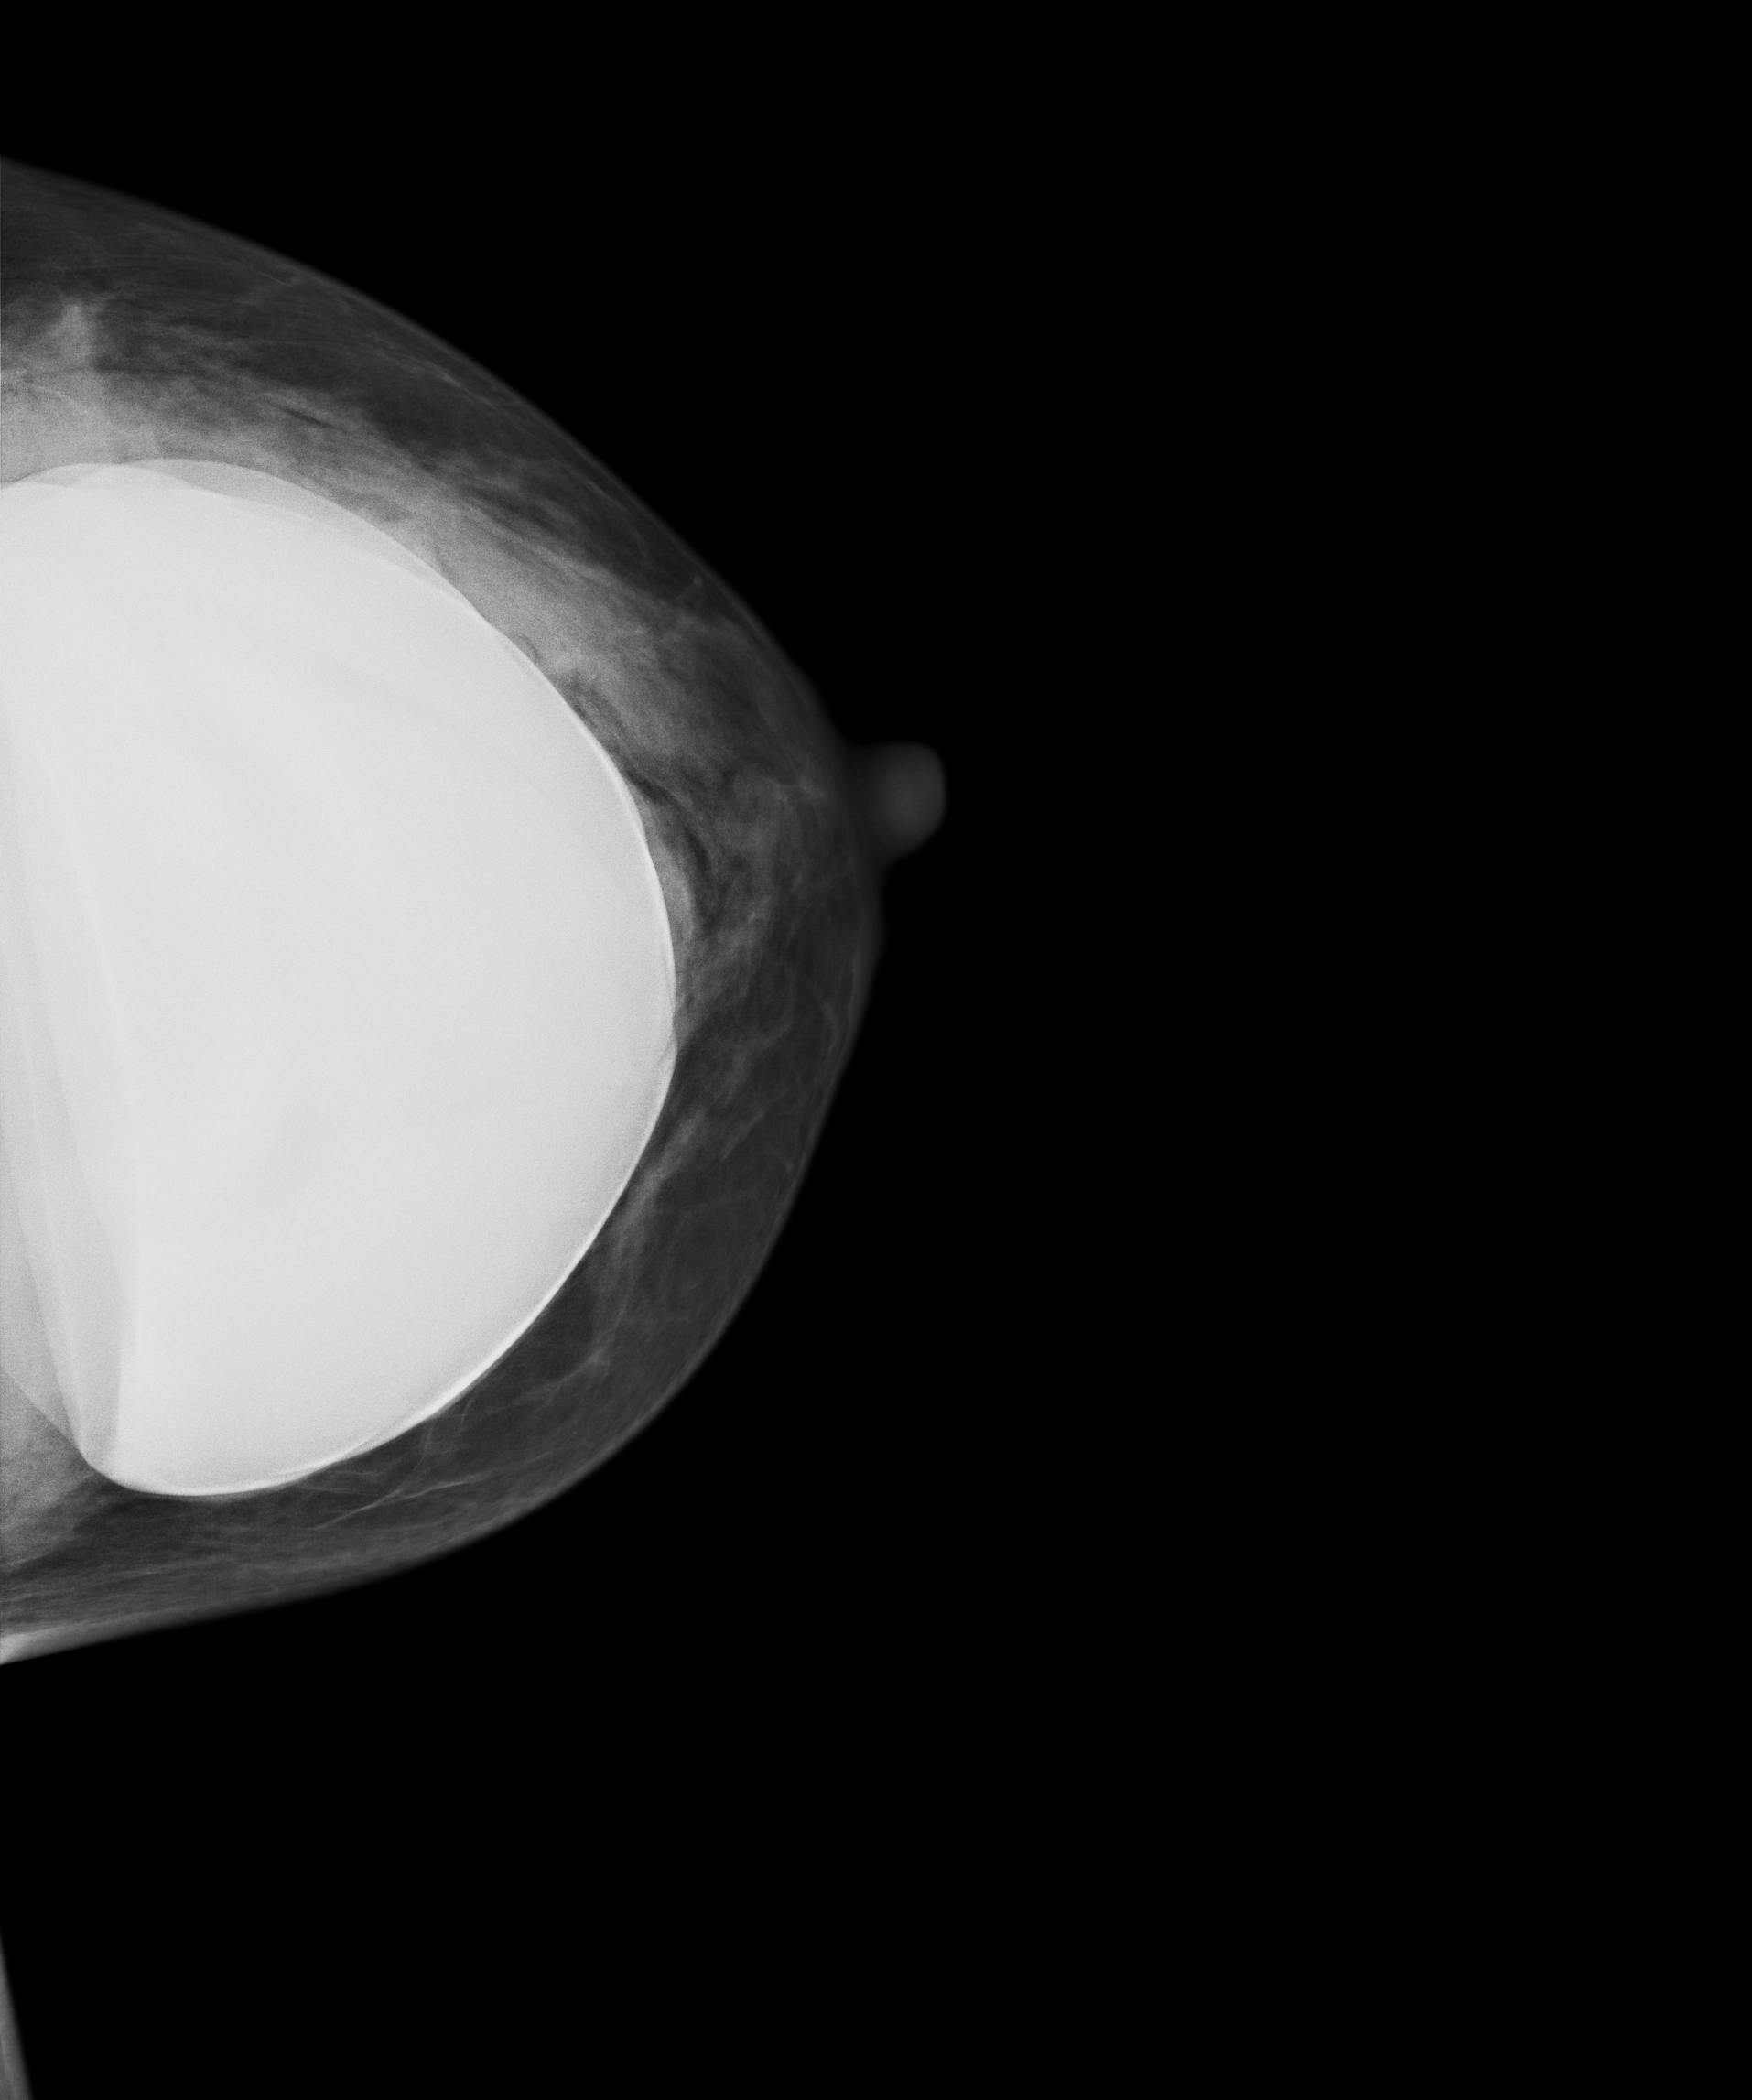
Left-breast mammogram, CC. 42 y/o patient.
This breast has calcifications, biopsy-proven benign.